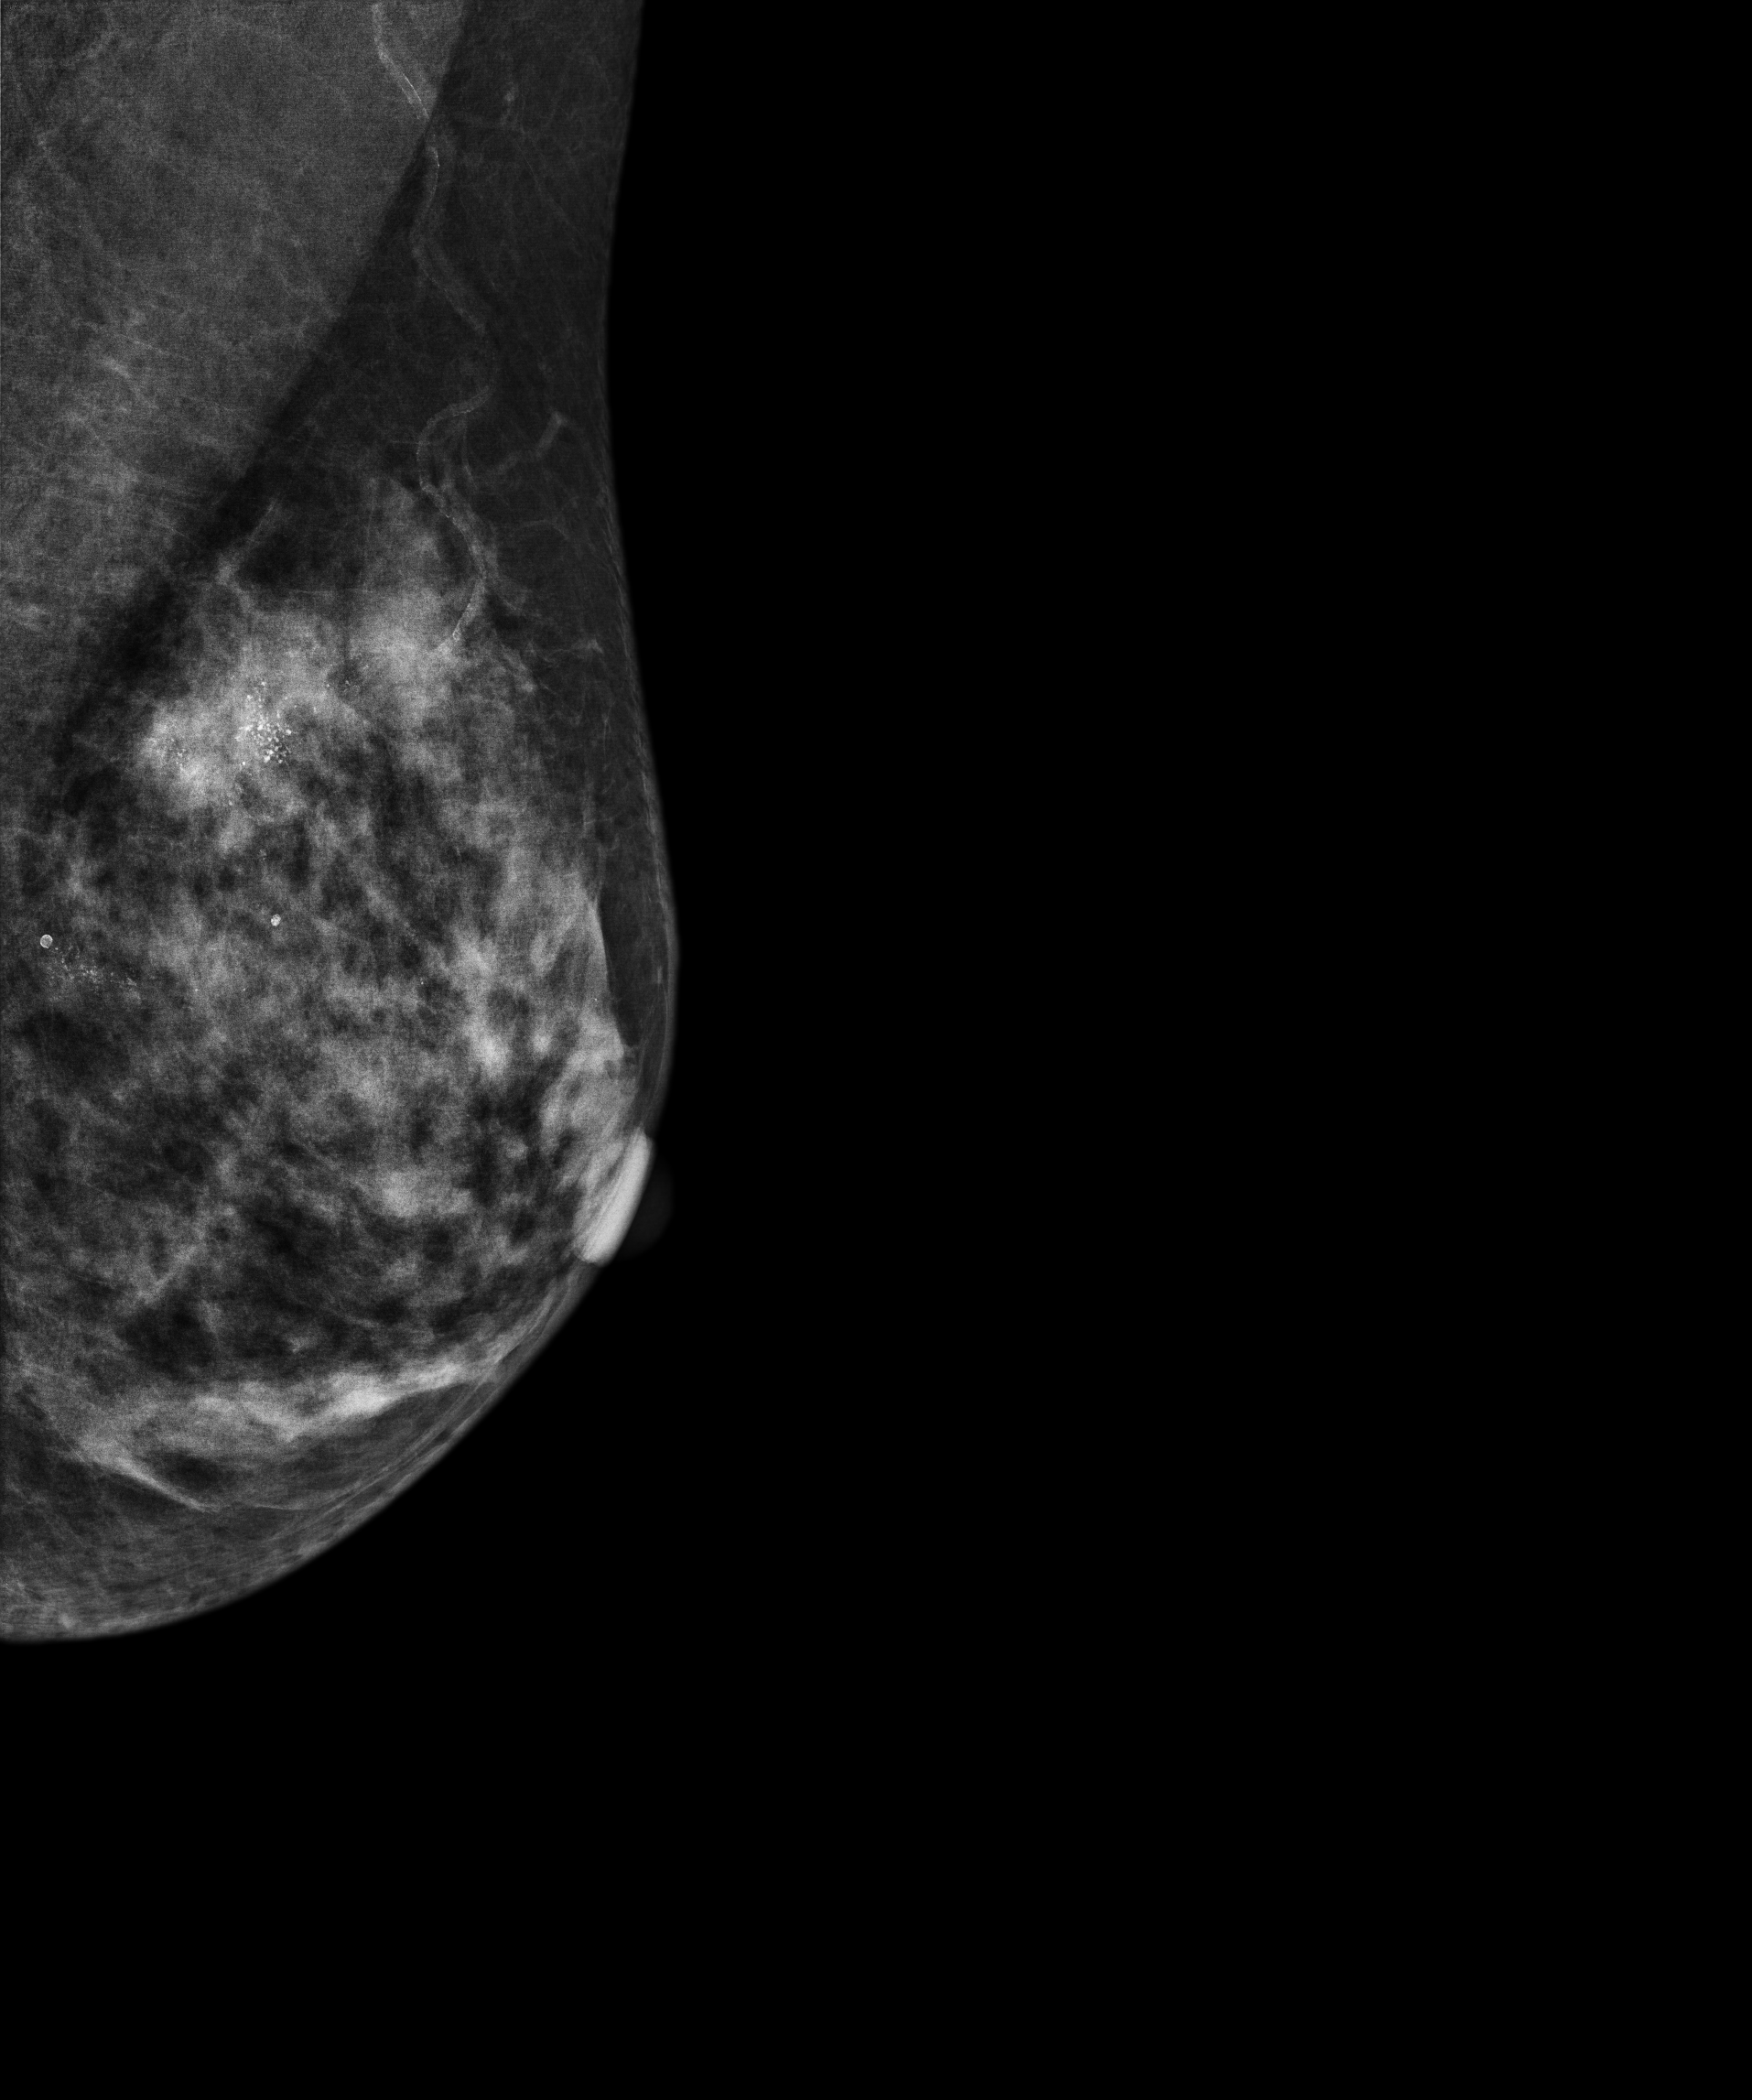
Digital mammography. Left breast, MLO projection. Patient age 60.
This breast has a mass and calcifications, pathology-confirmed malignant. Molecular subtype: luminal A.